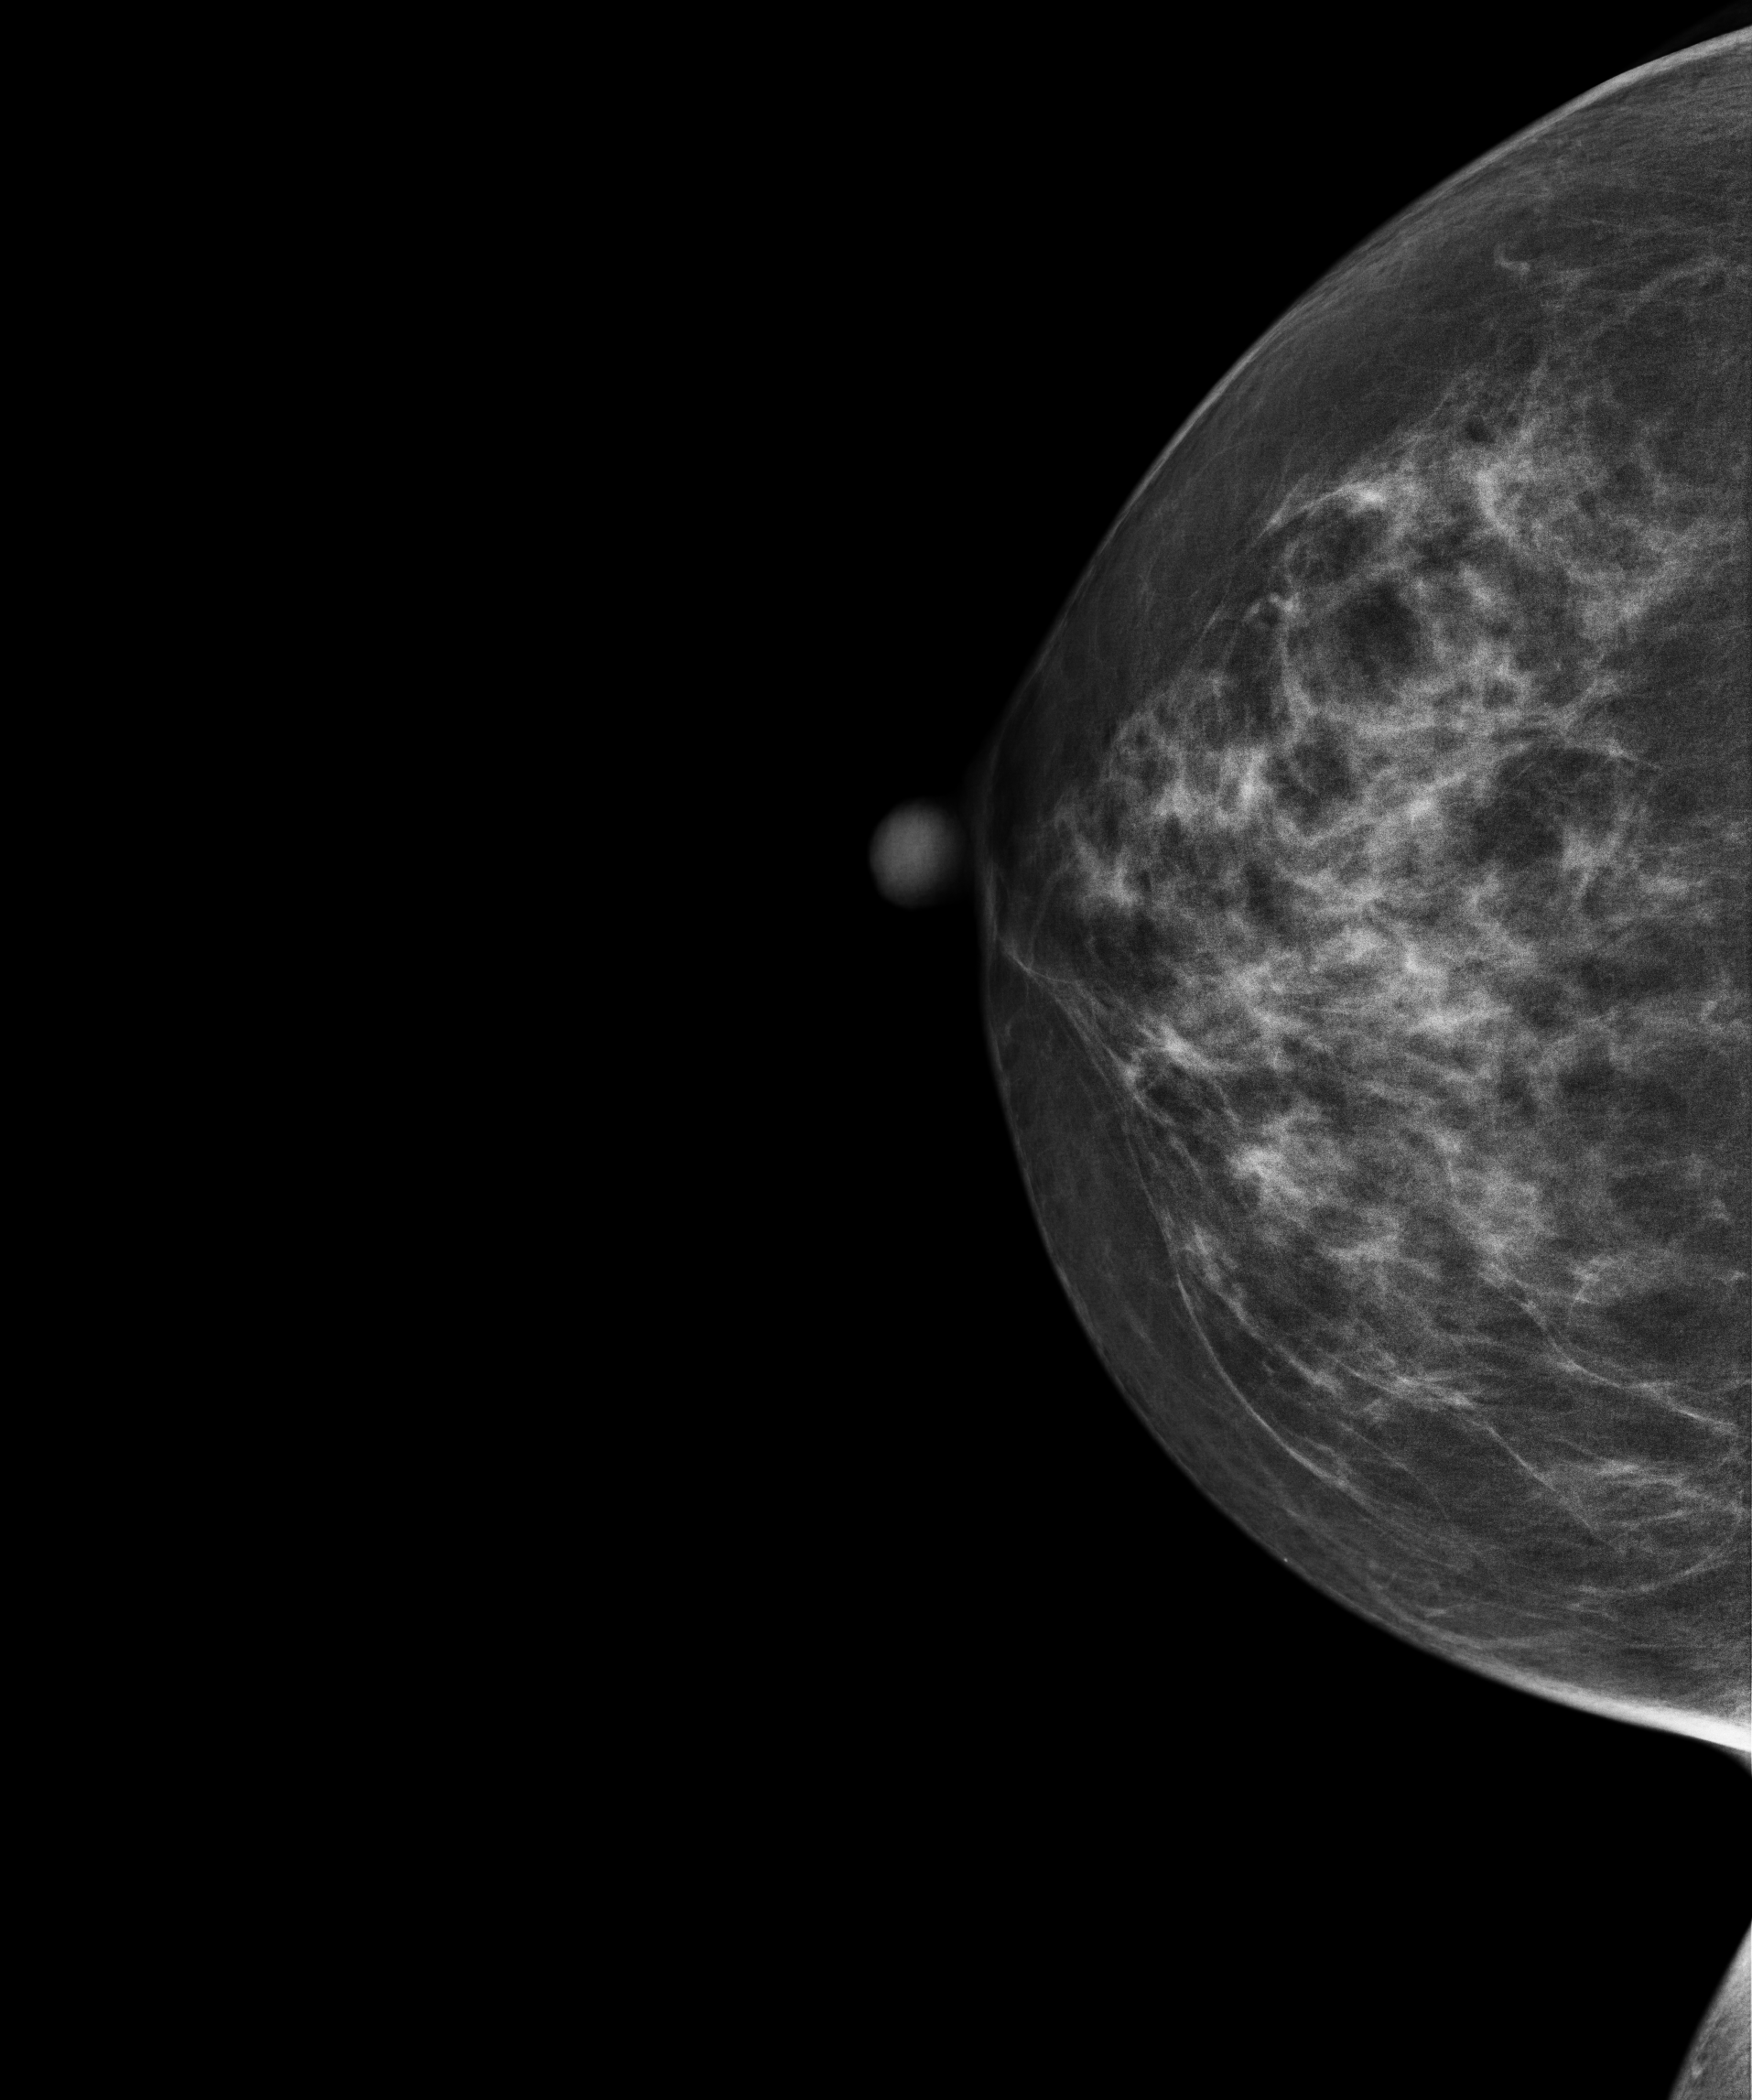
Digital mammography. Right breast, CC projection. 69 y/o patient.
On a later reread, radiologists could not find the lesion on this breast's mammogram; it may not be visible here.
This breast has a mass, biopsy-proven malignant.